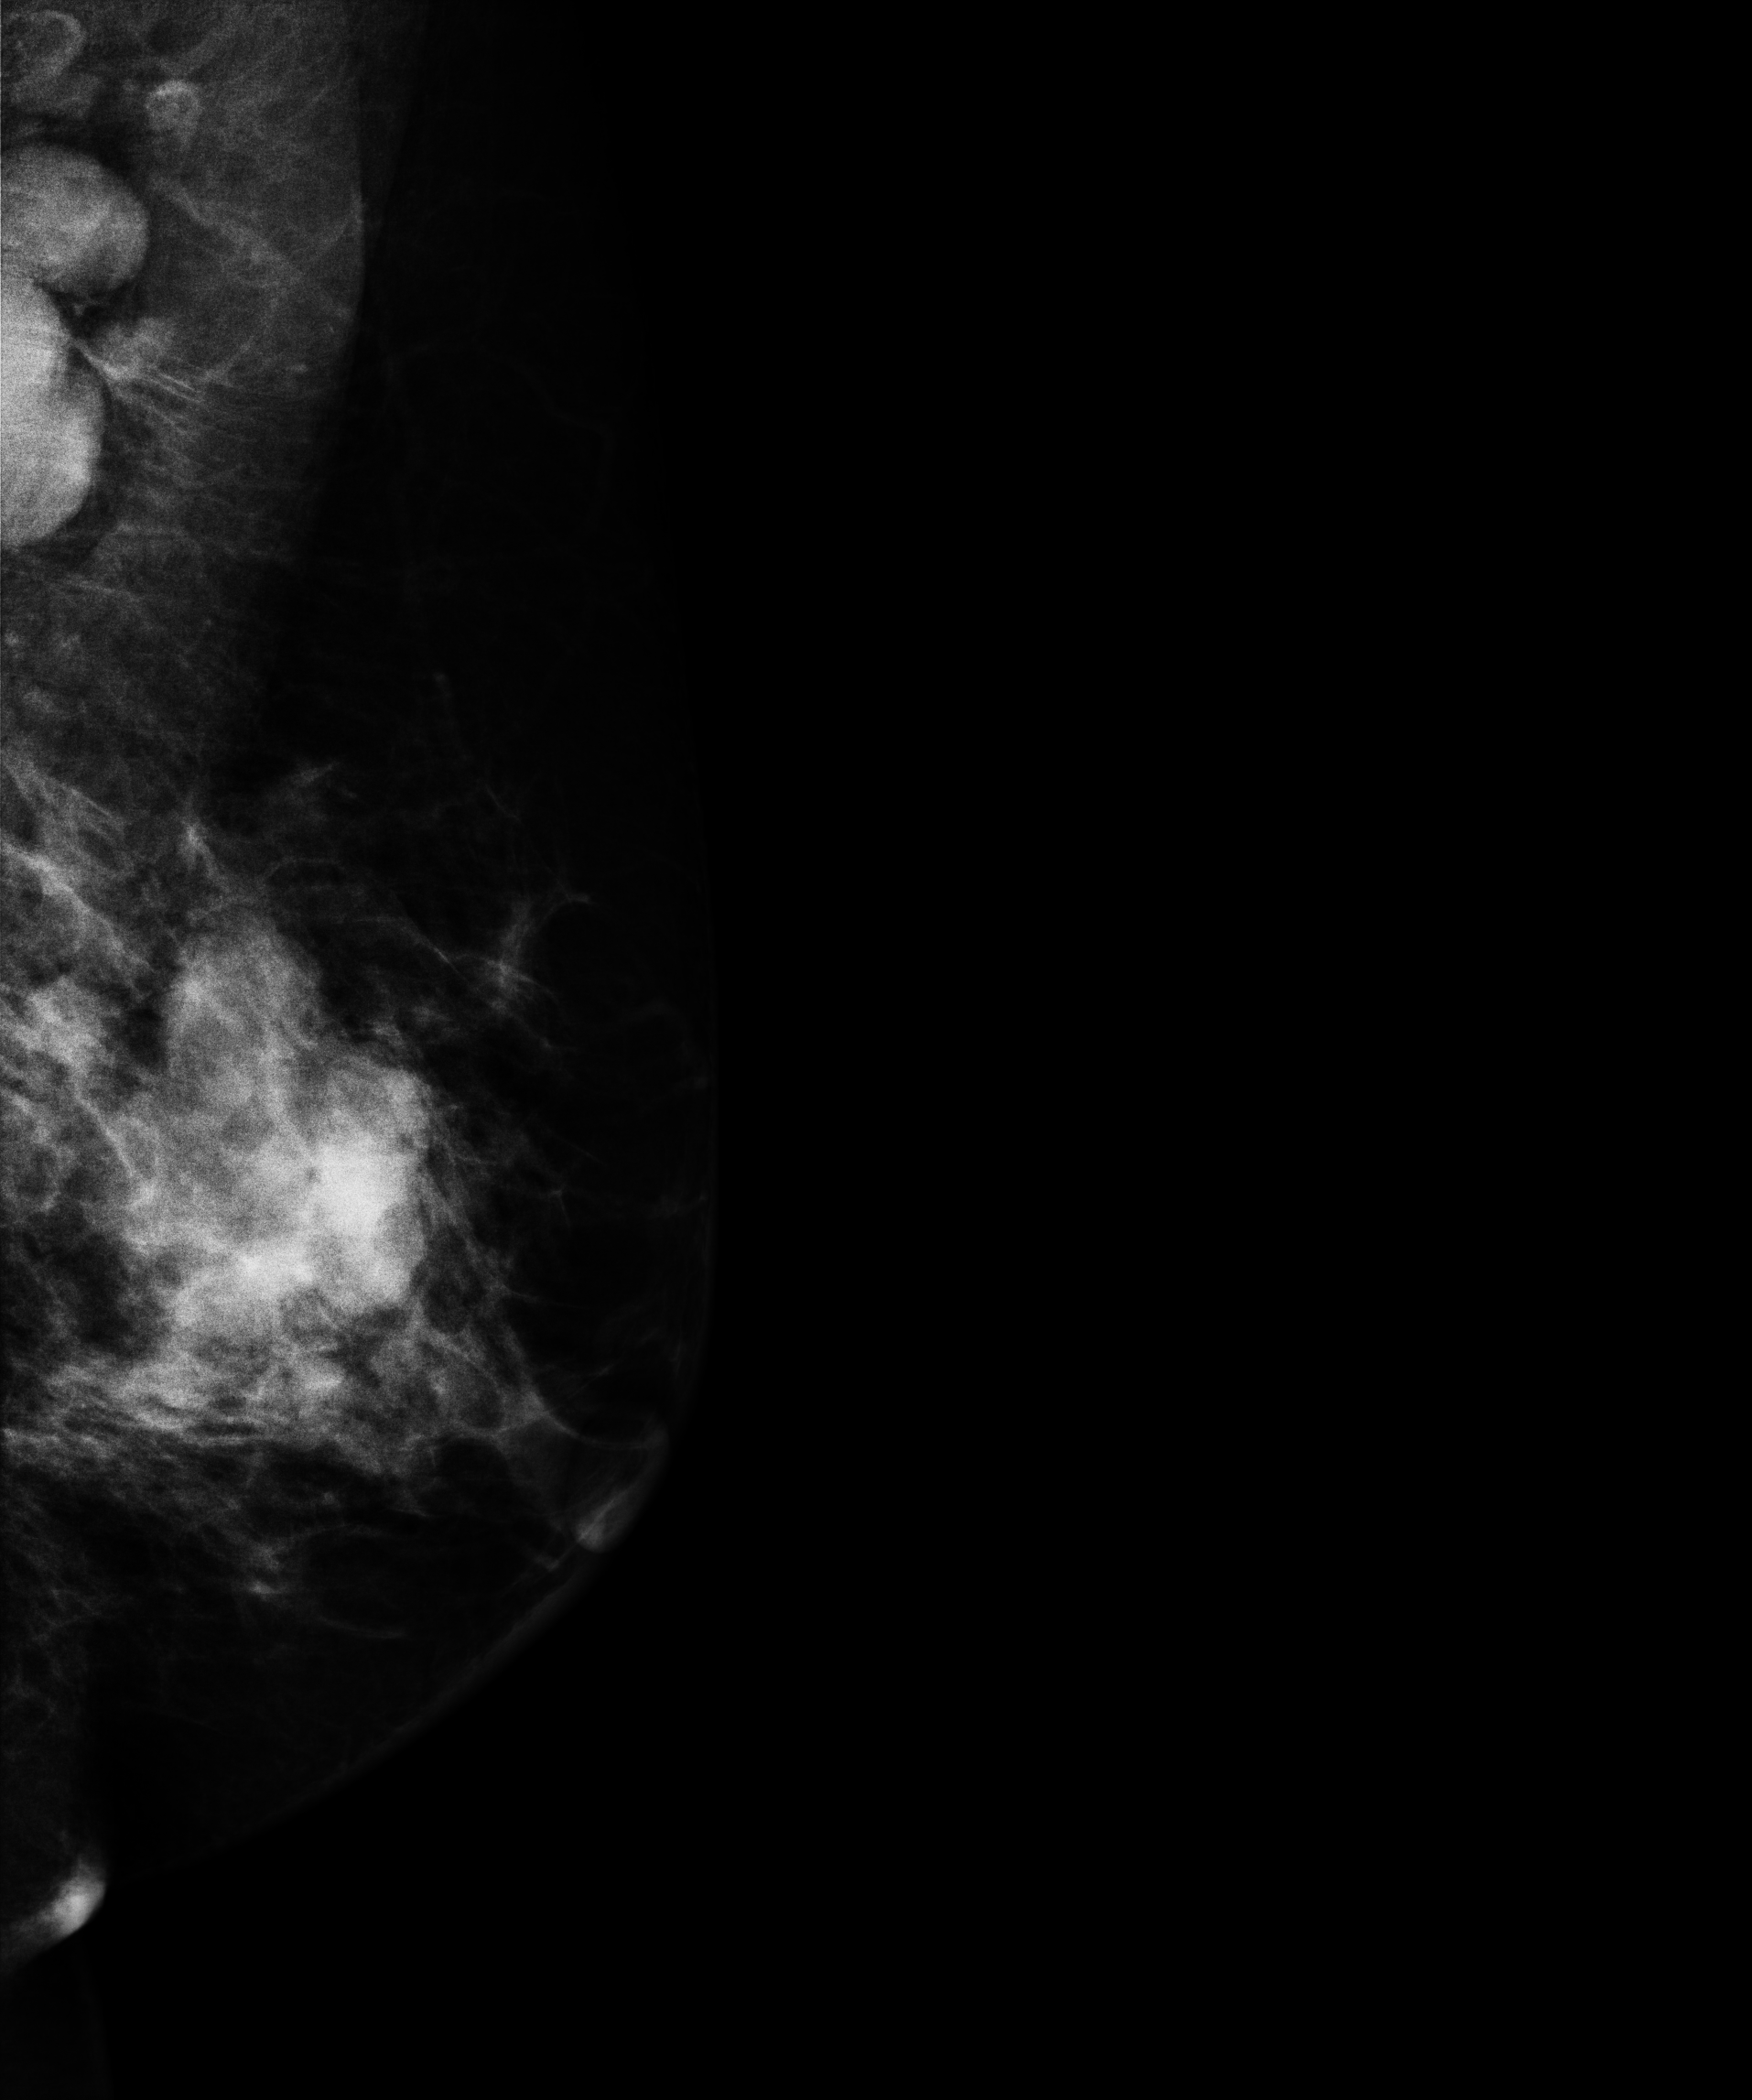
Mammogram — left medio-lateral oblique. Patient age 45.
This breast has a mass, pathology-confirmed malignant. Molecular subtype: luminal B.